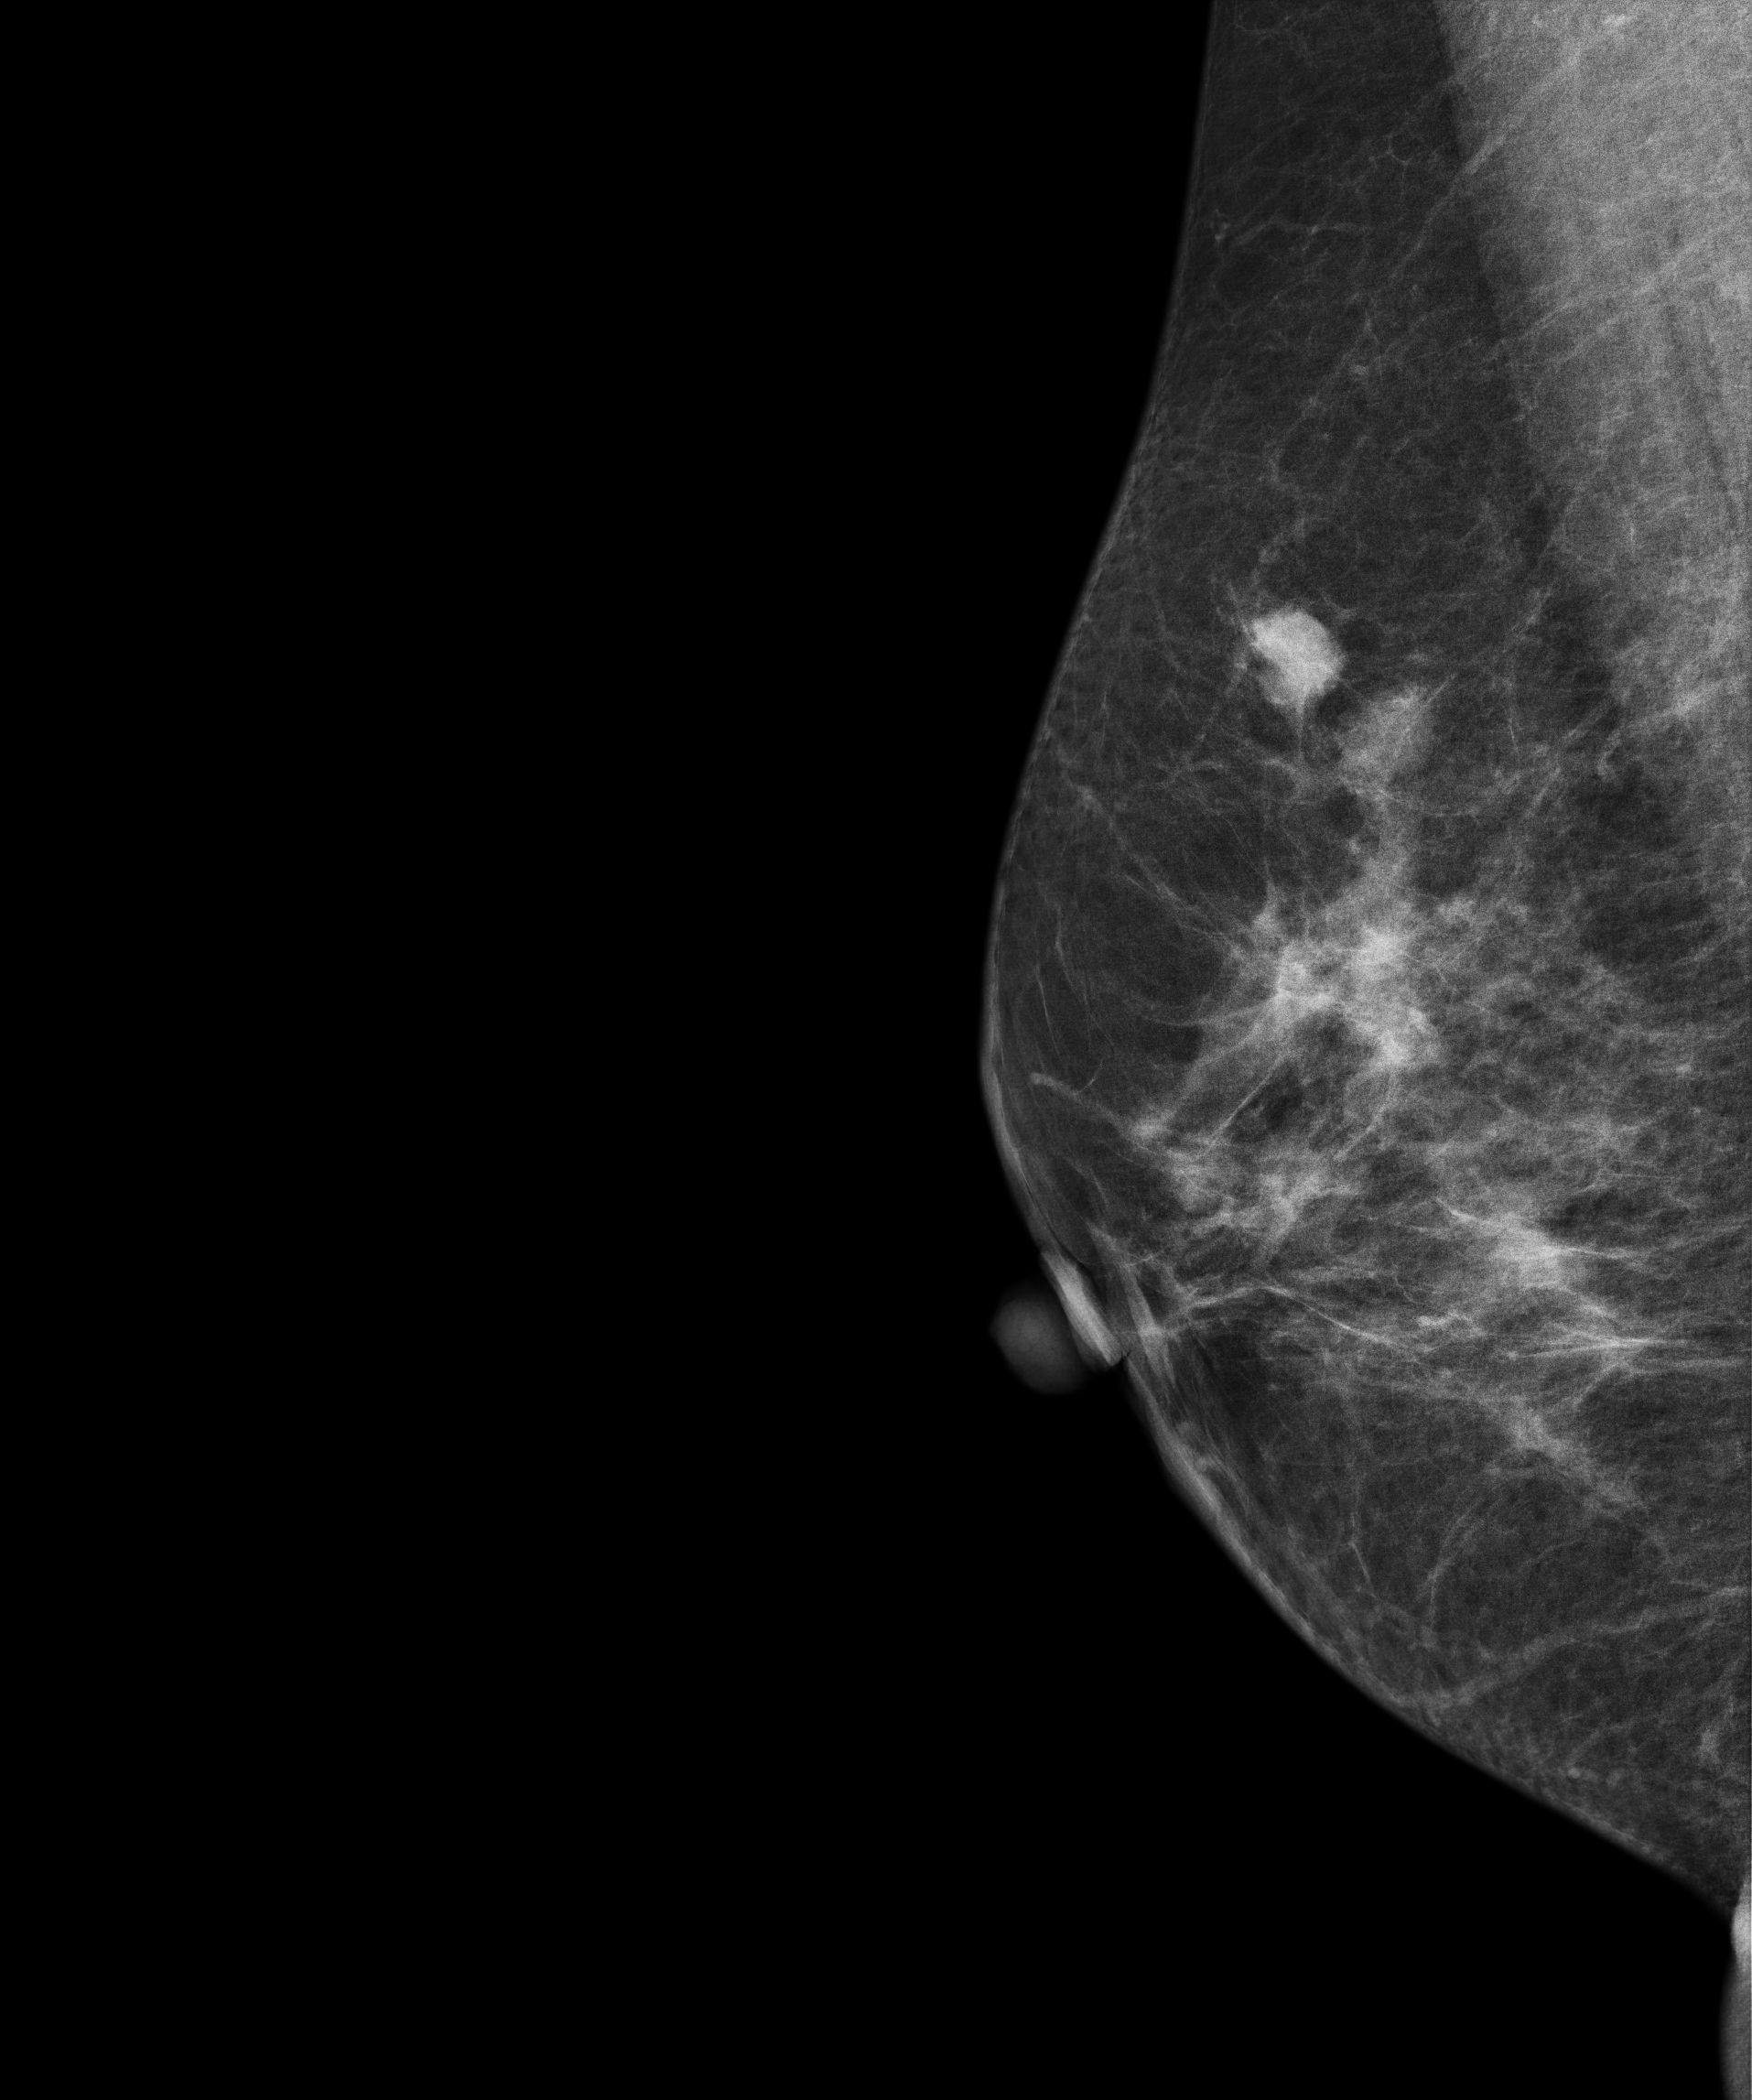
Right-breast mammogram, MLO. 48-year-old patient.
This breast has a mass, histologically confirmed malignant.